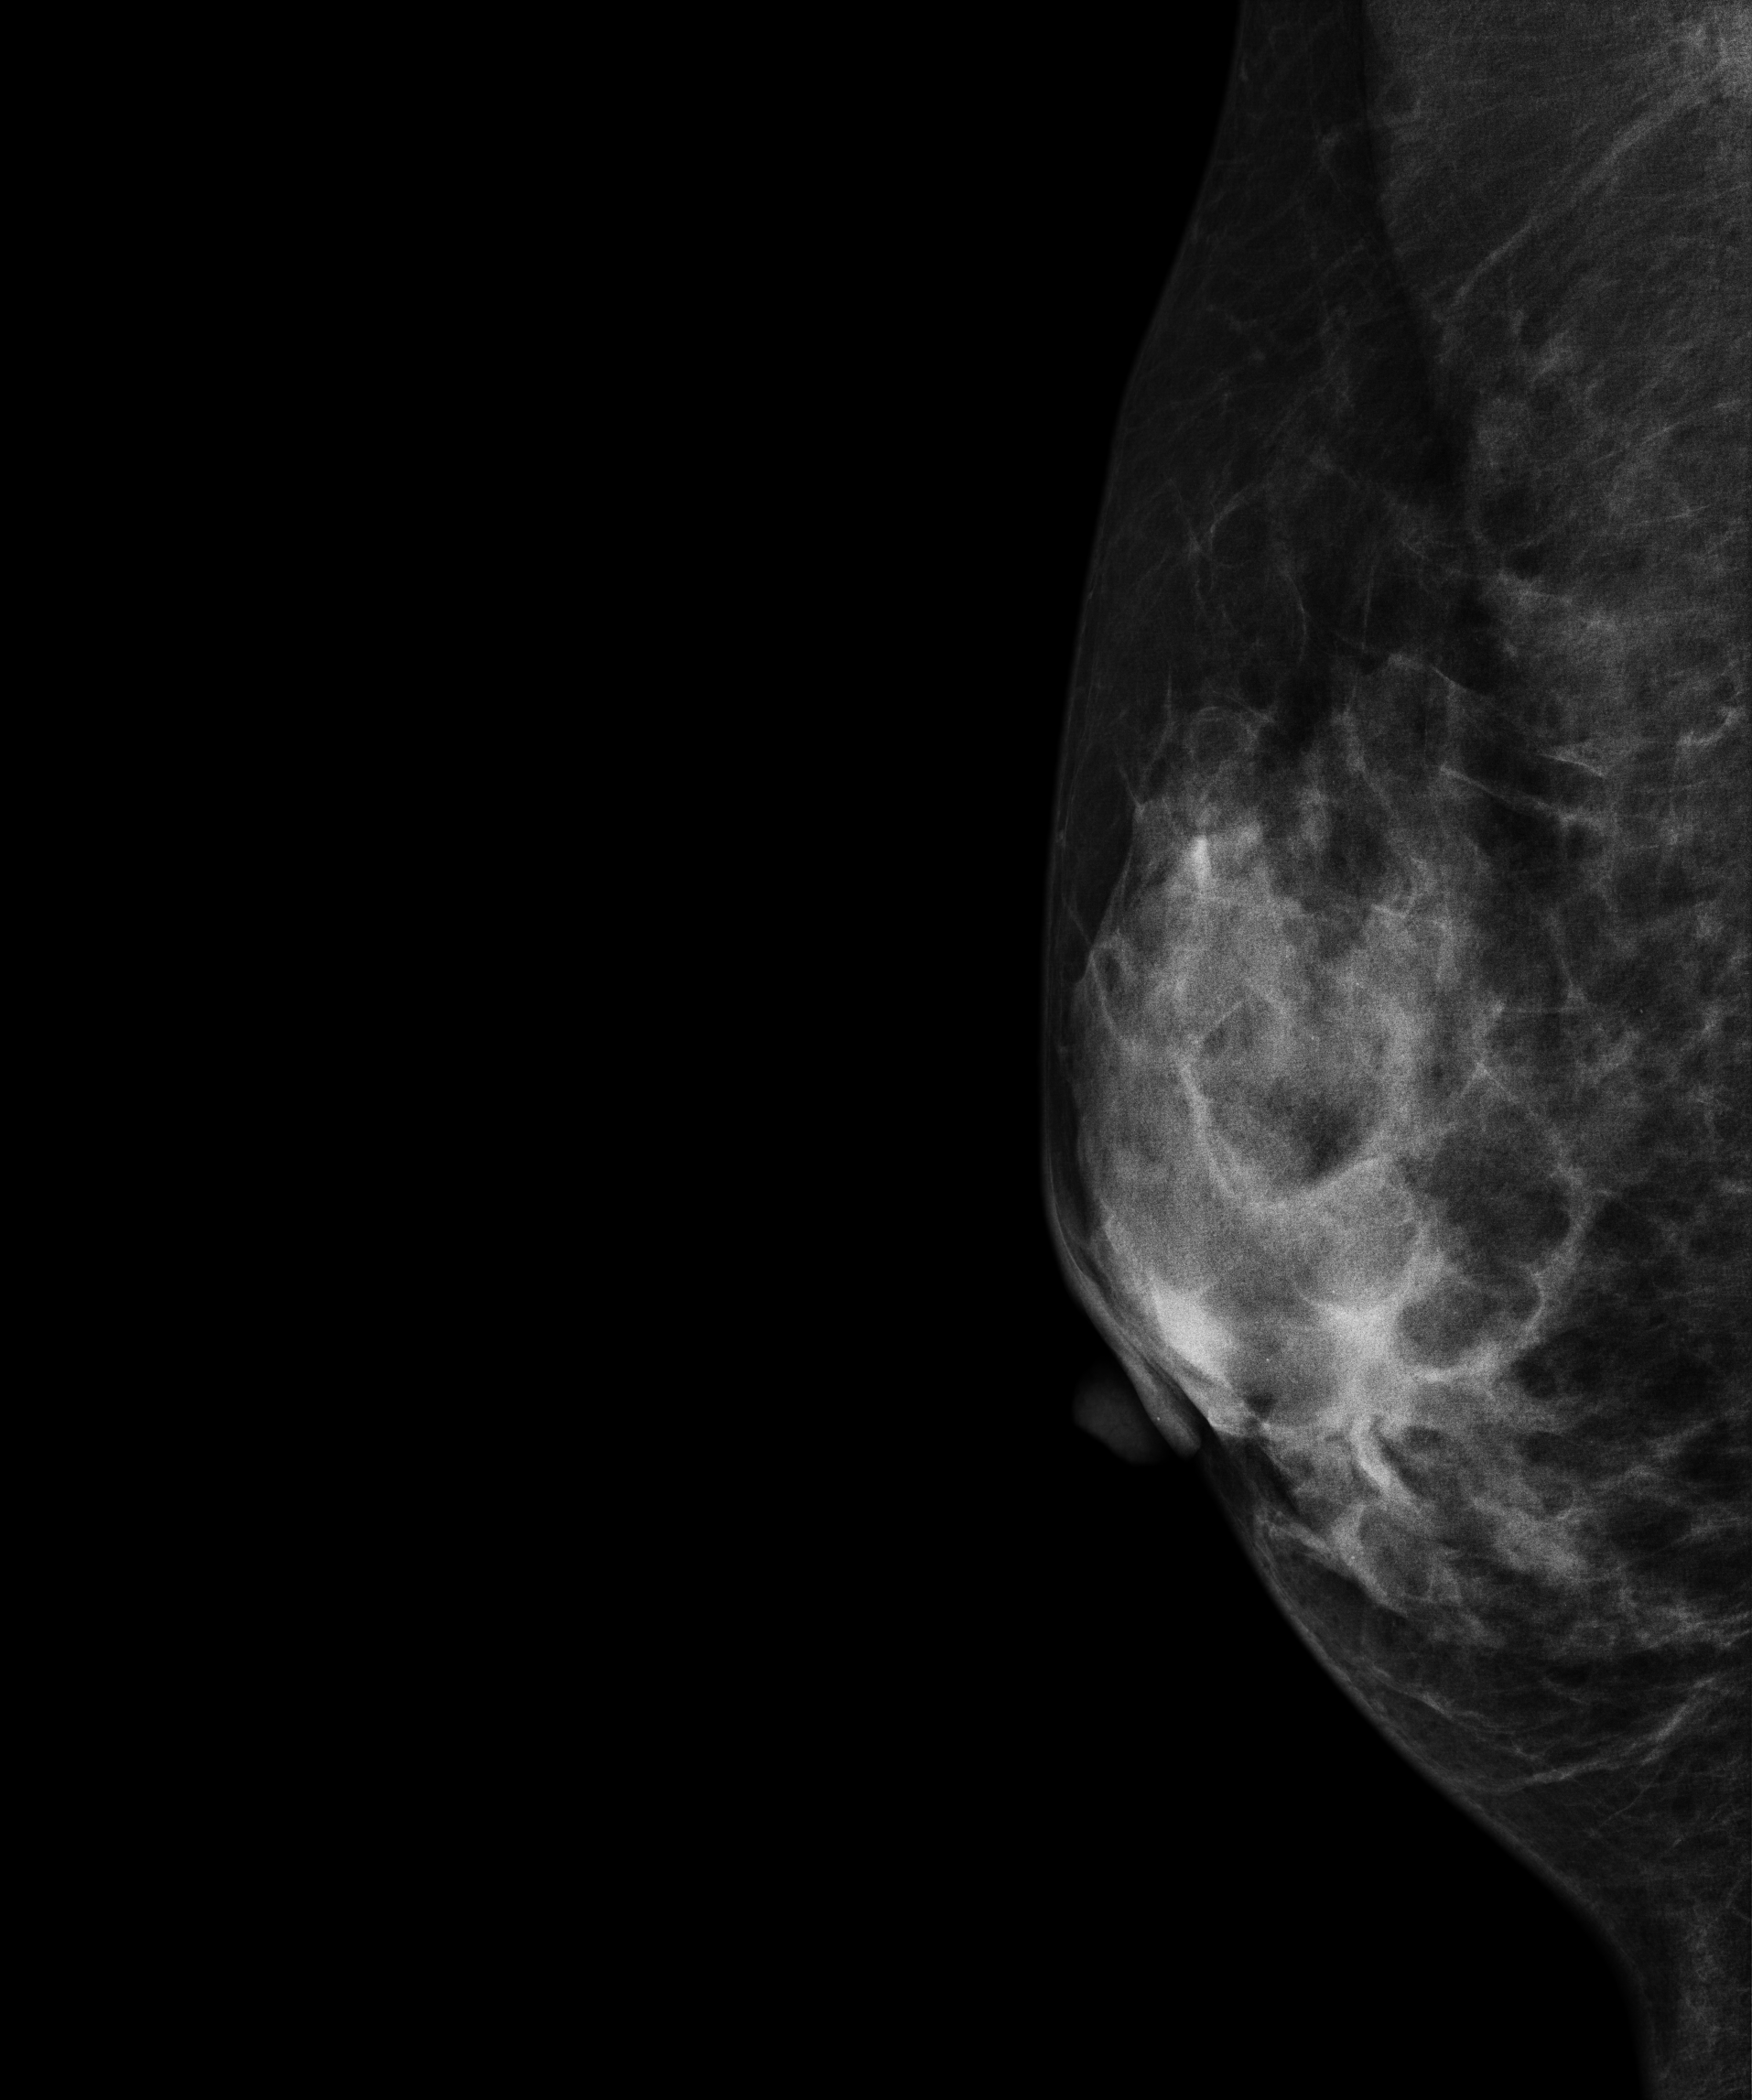
Digital mammography. Right breast, medio-lateral oblique projection. 33-year-old patient.
This breast has a mass and calcifications, histologically confirmed malignant.